Left-breast mammogram, MLO. 53 y/o patient.
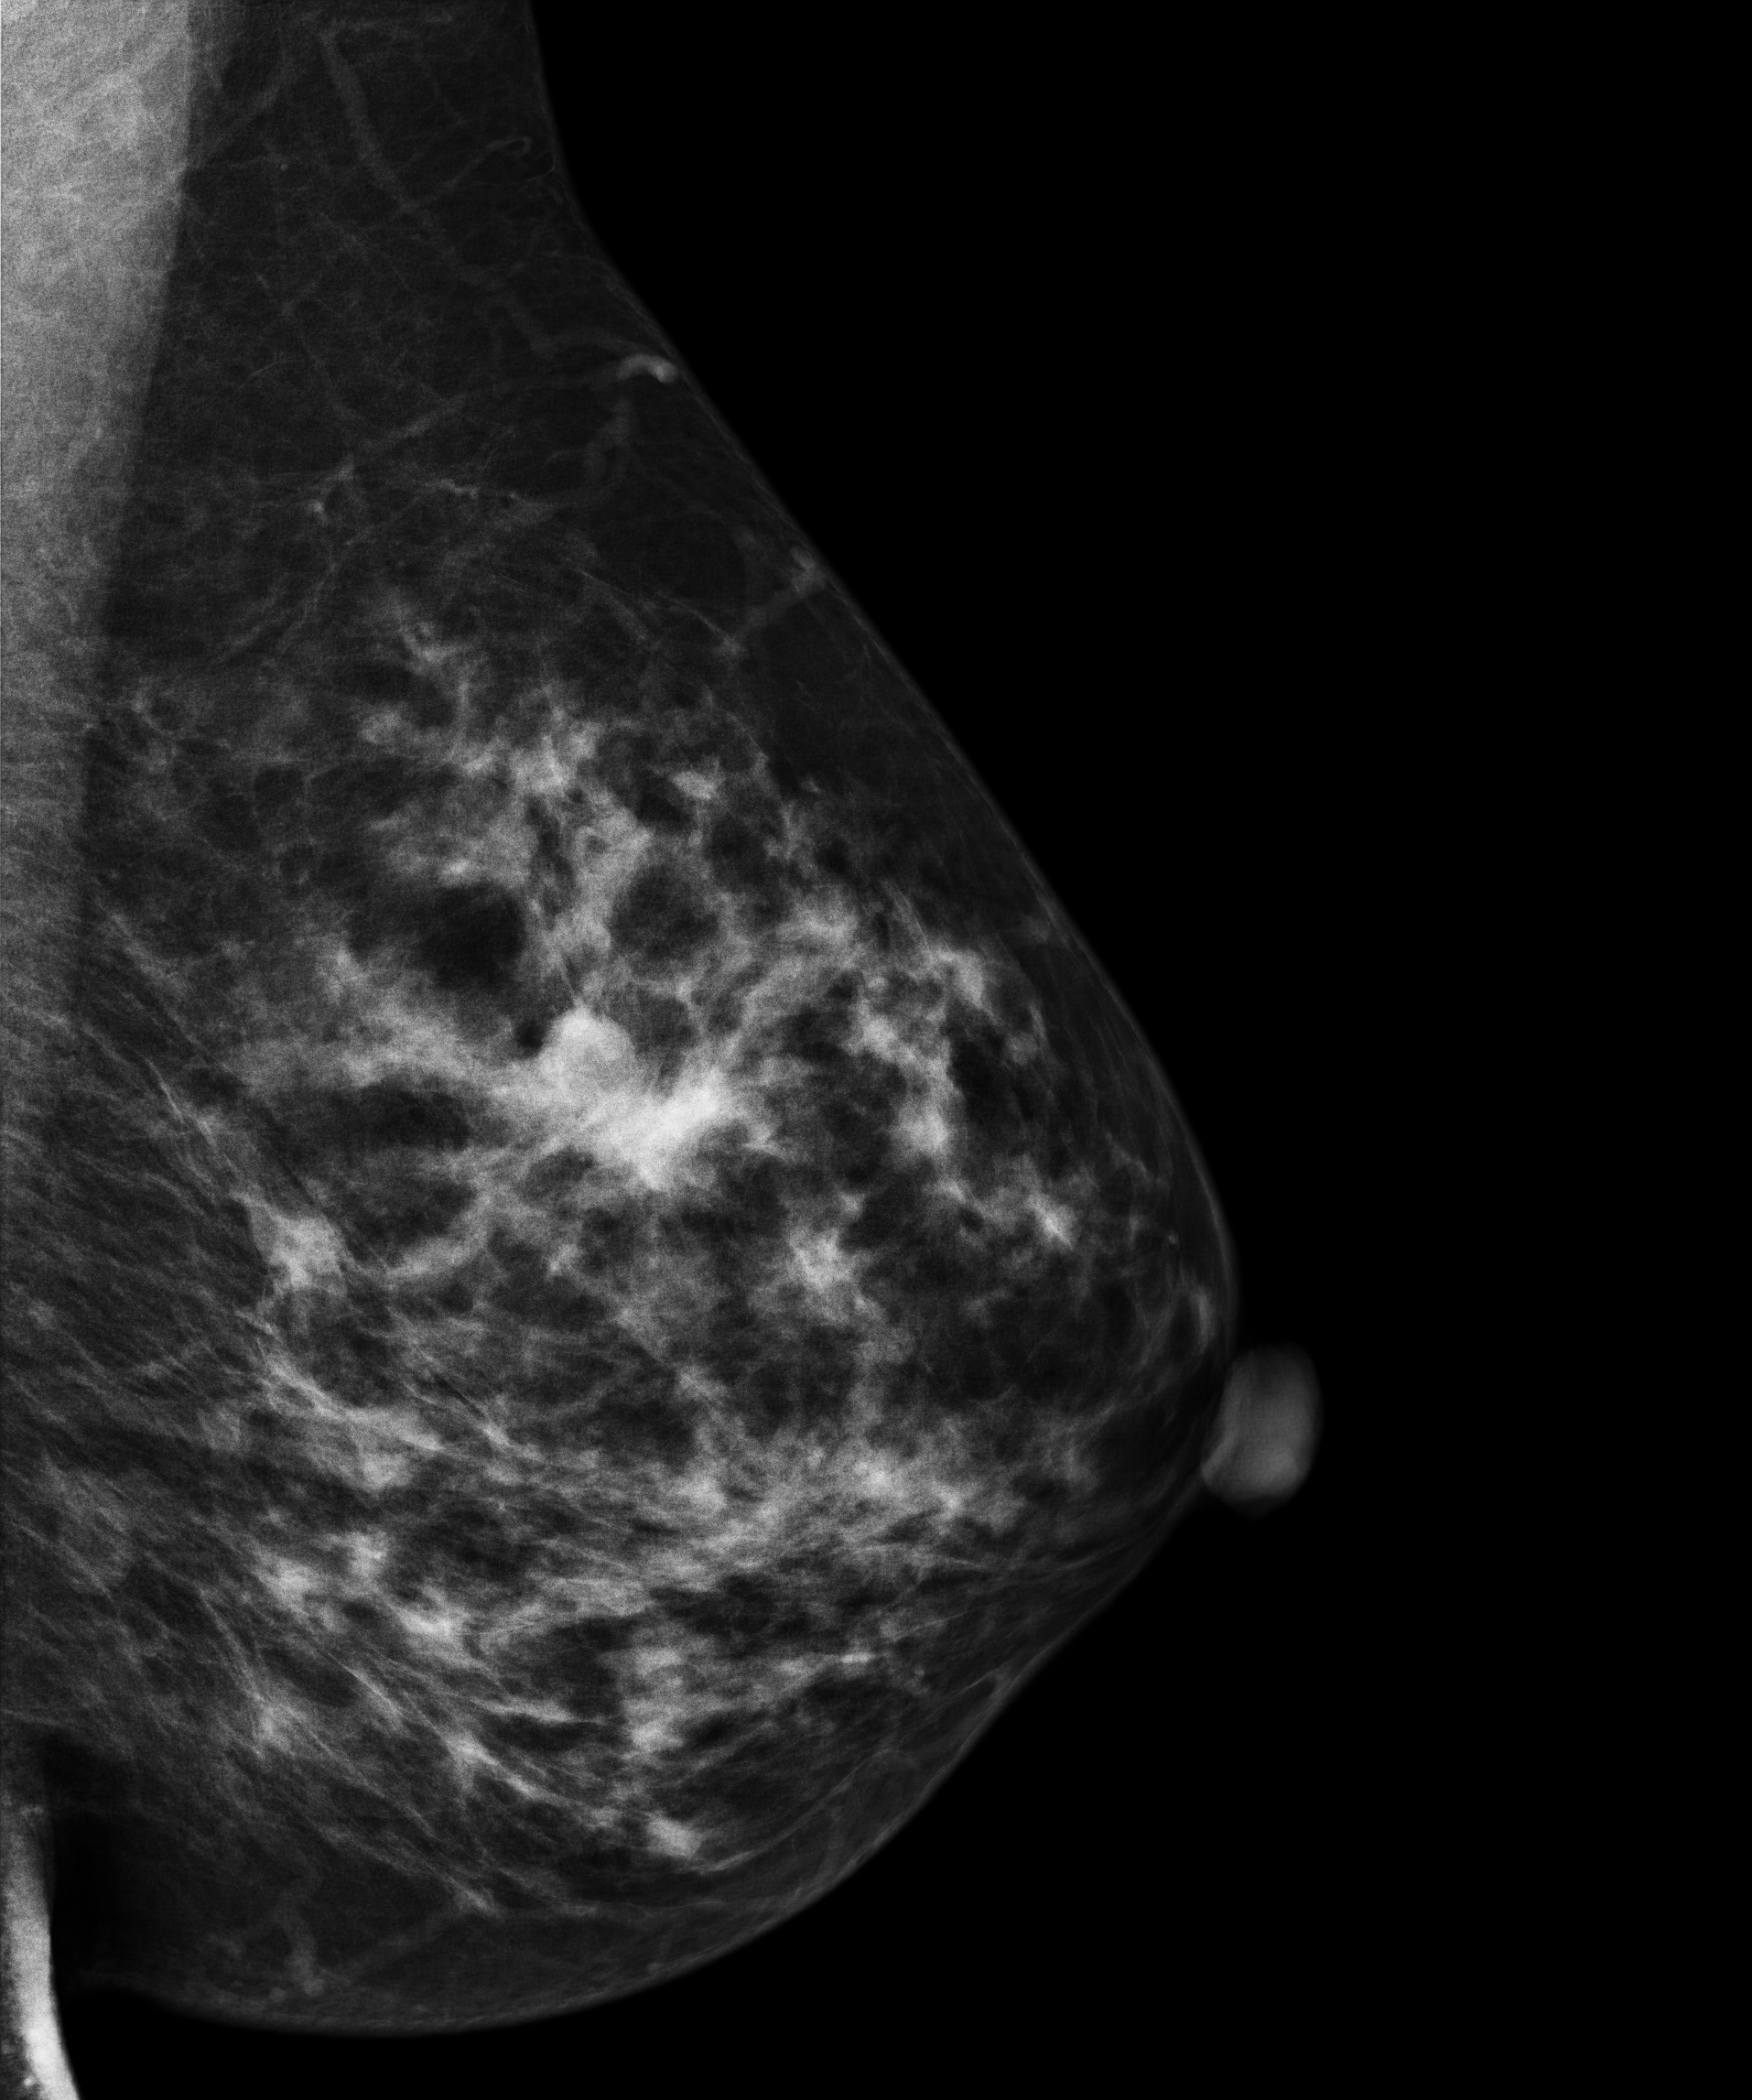
This breast has a mass, pathology-confirmed malignant.